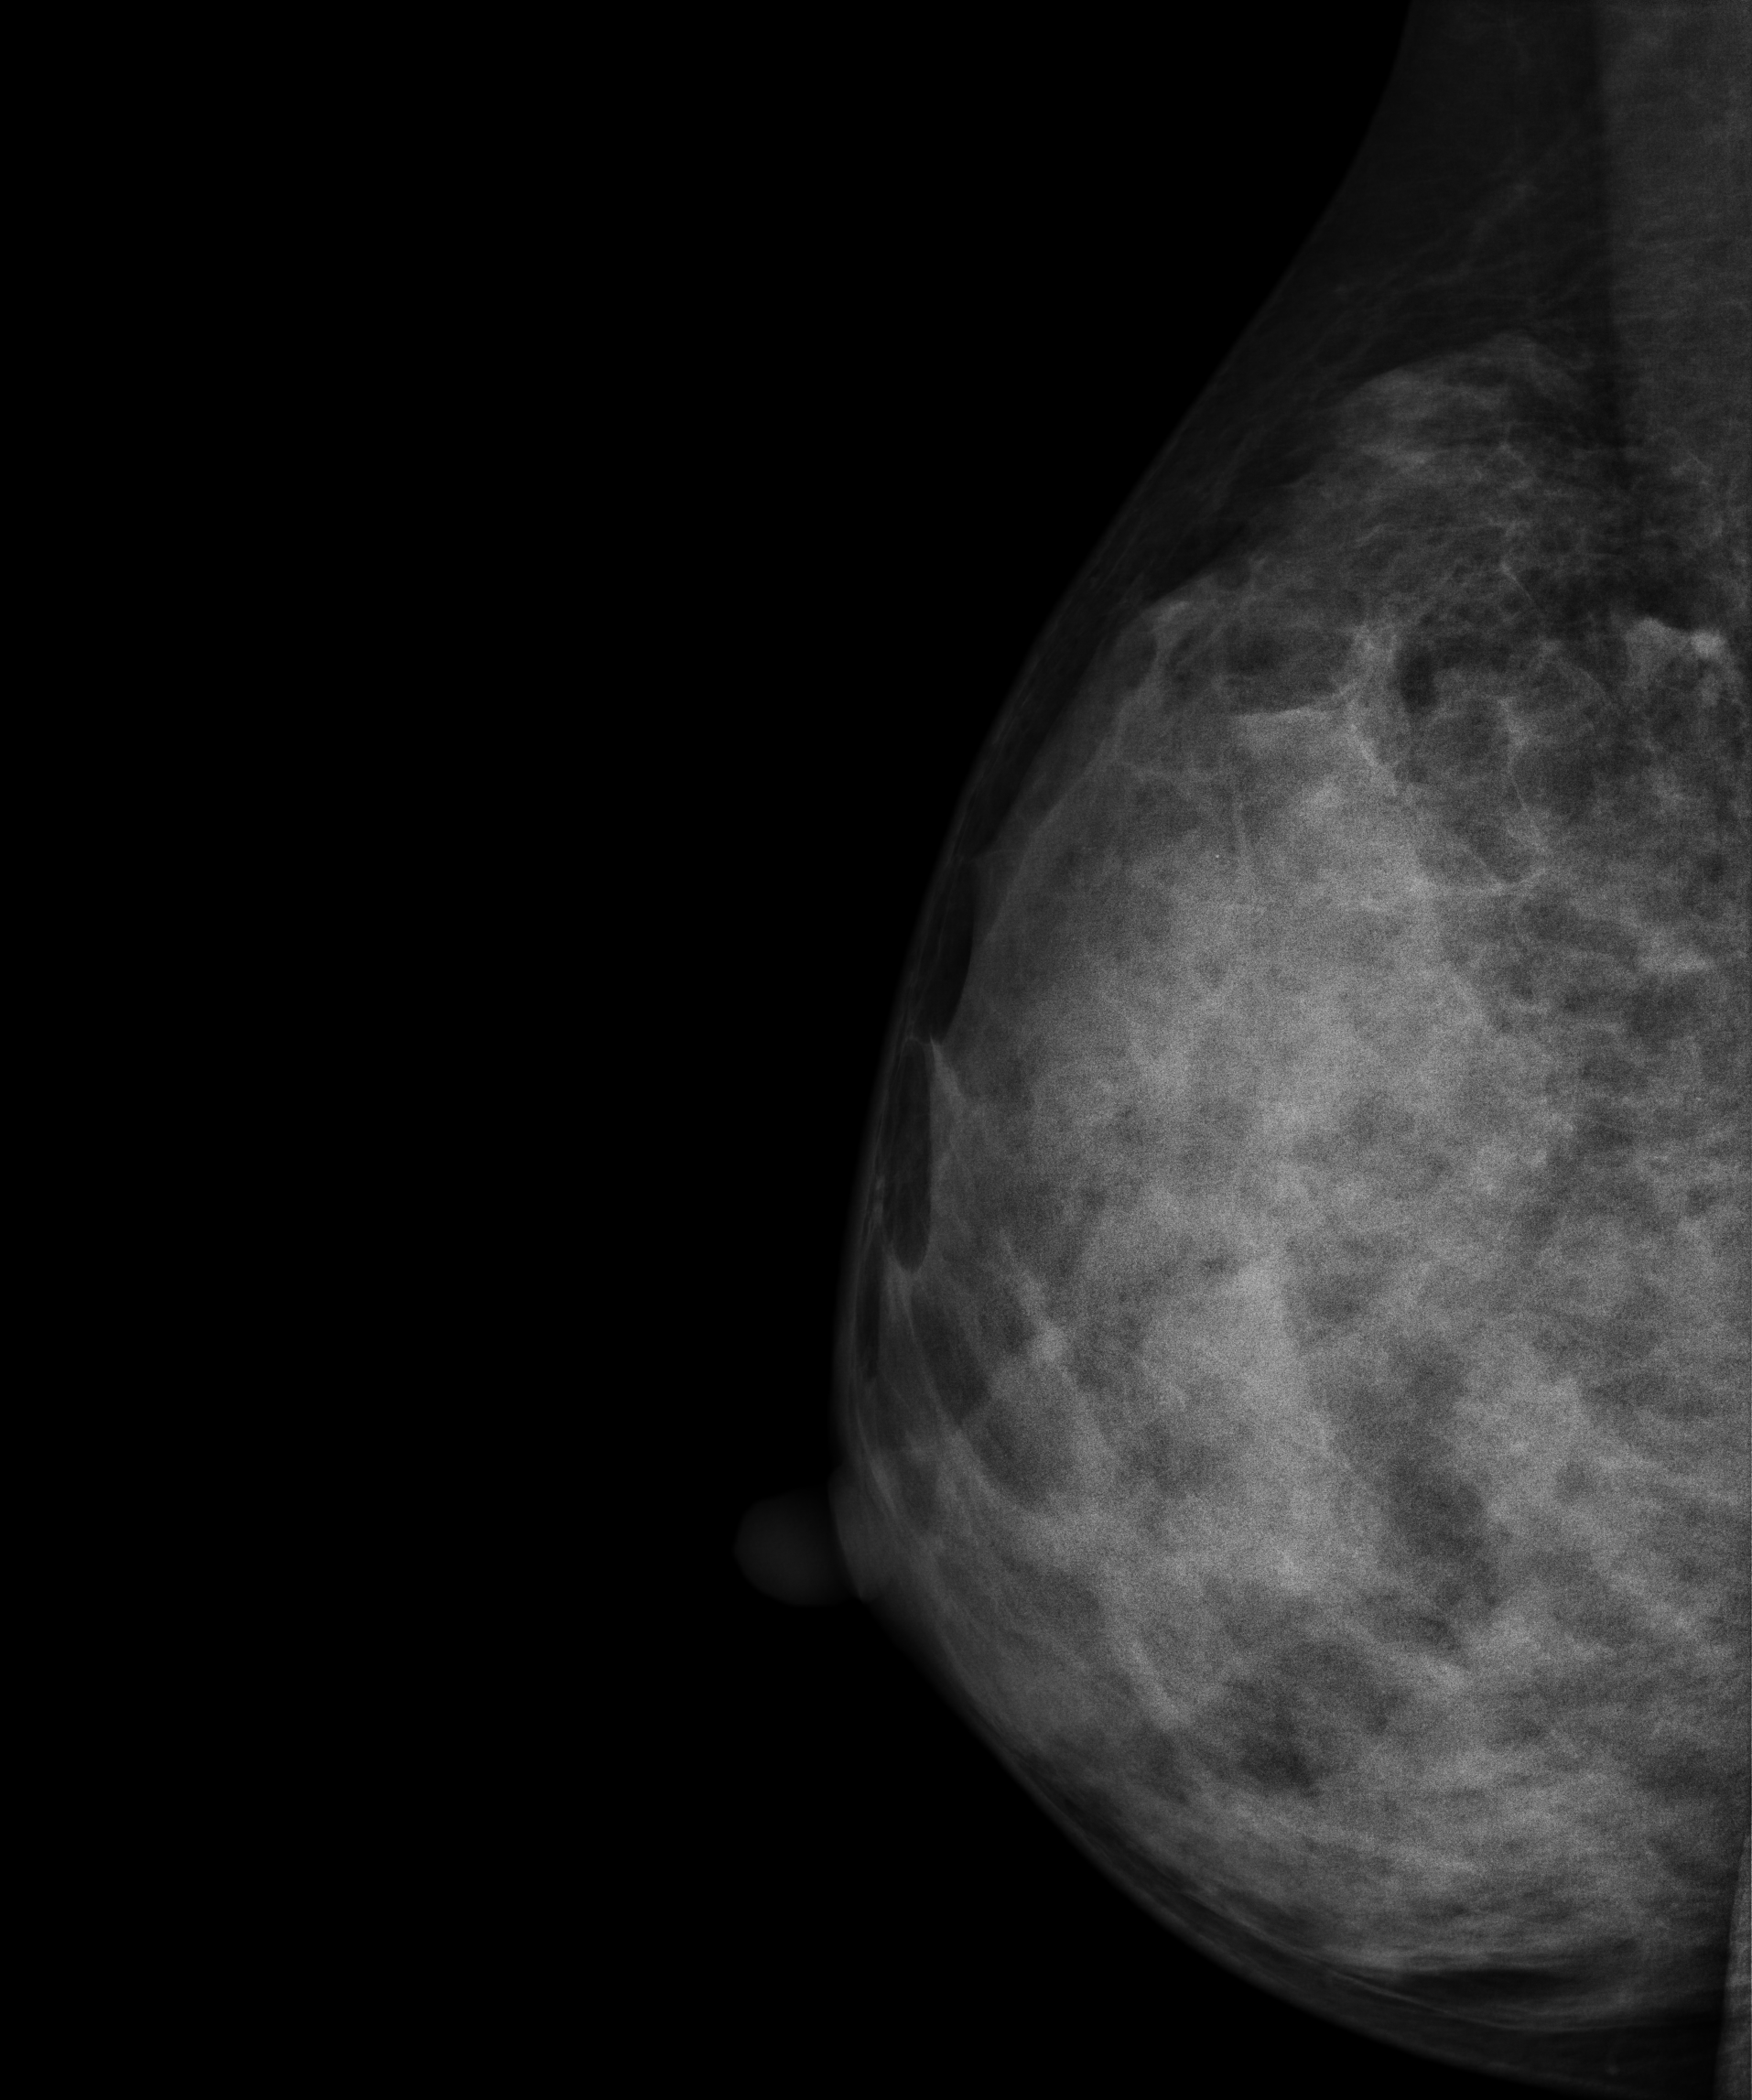
Right-breast mammogram, medio-lateral oblique. Patient age 47.
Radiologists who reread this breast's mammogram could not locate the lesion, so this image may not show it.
This breast has a mass, histologically confirmed malignant. Molecular subtype: luminal B.